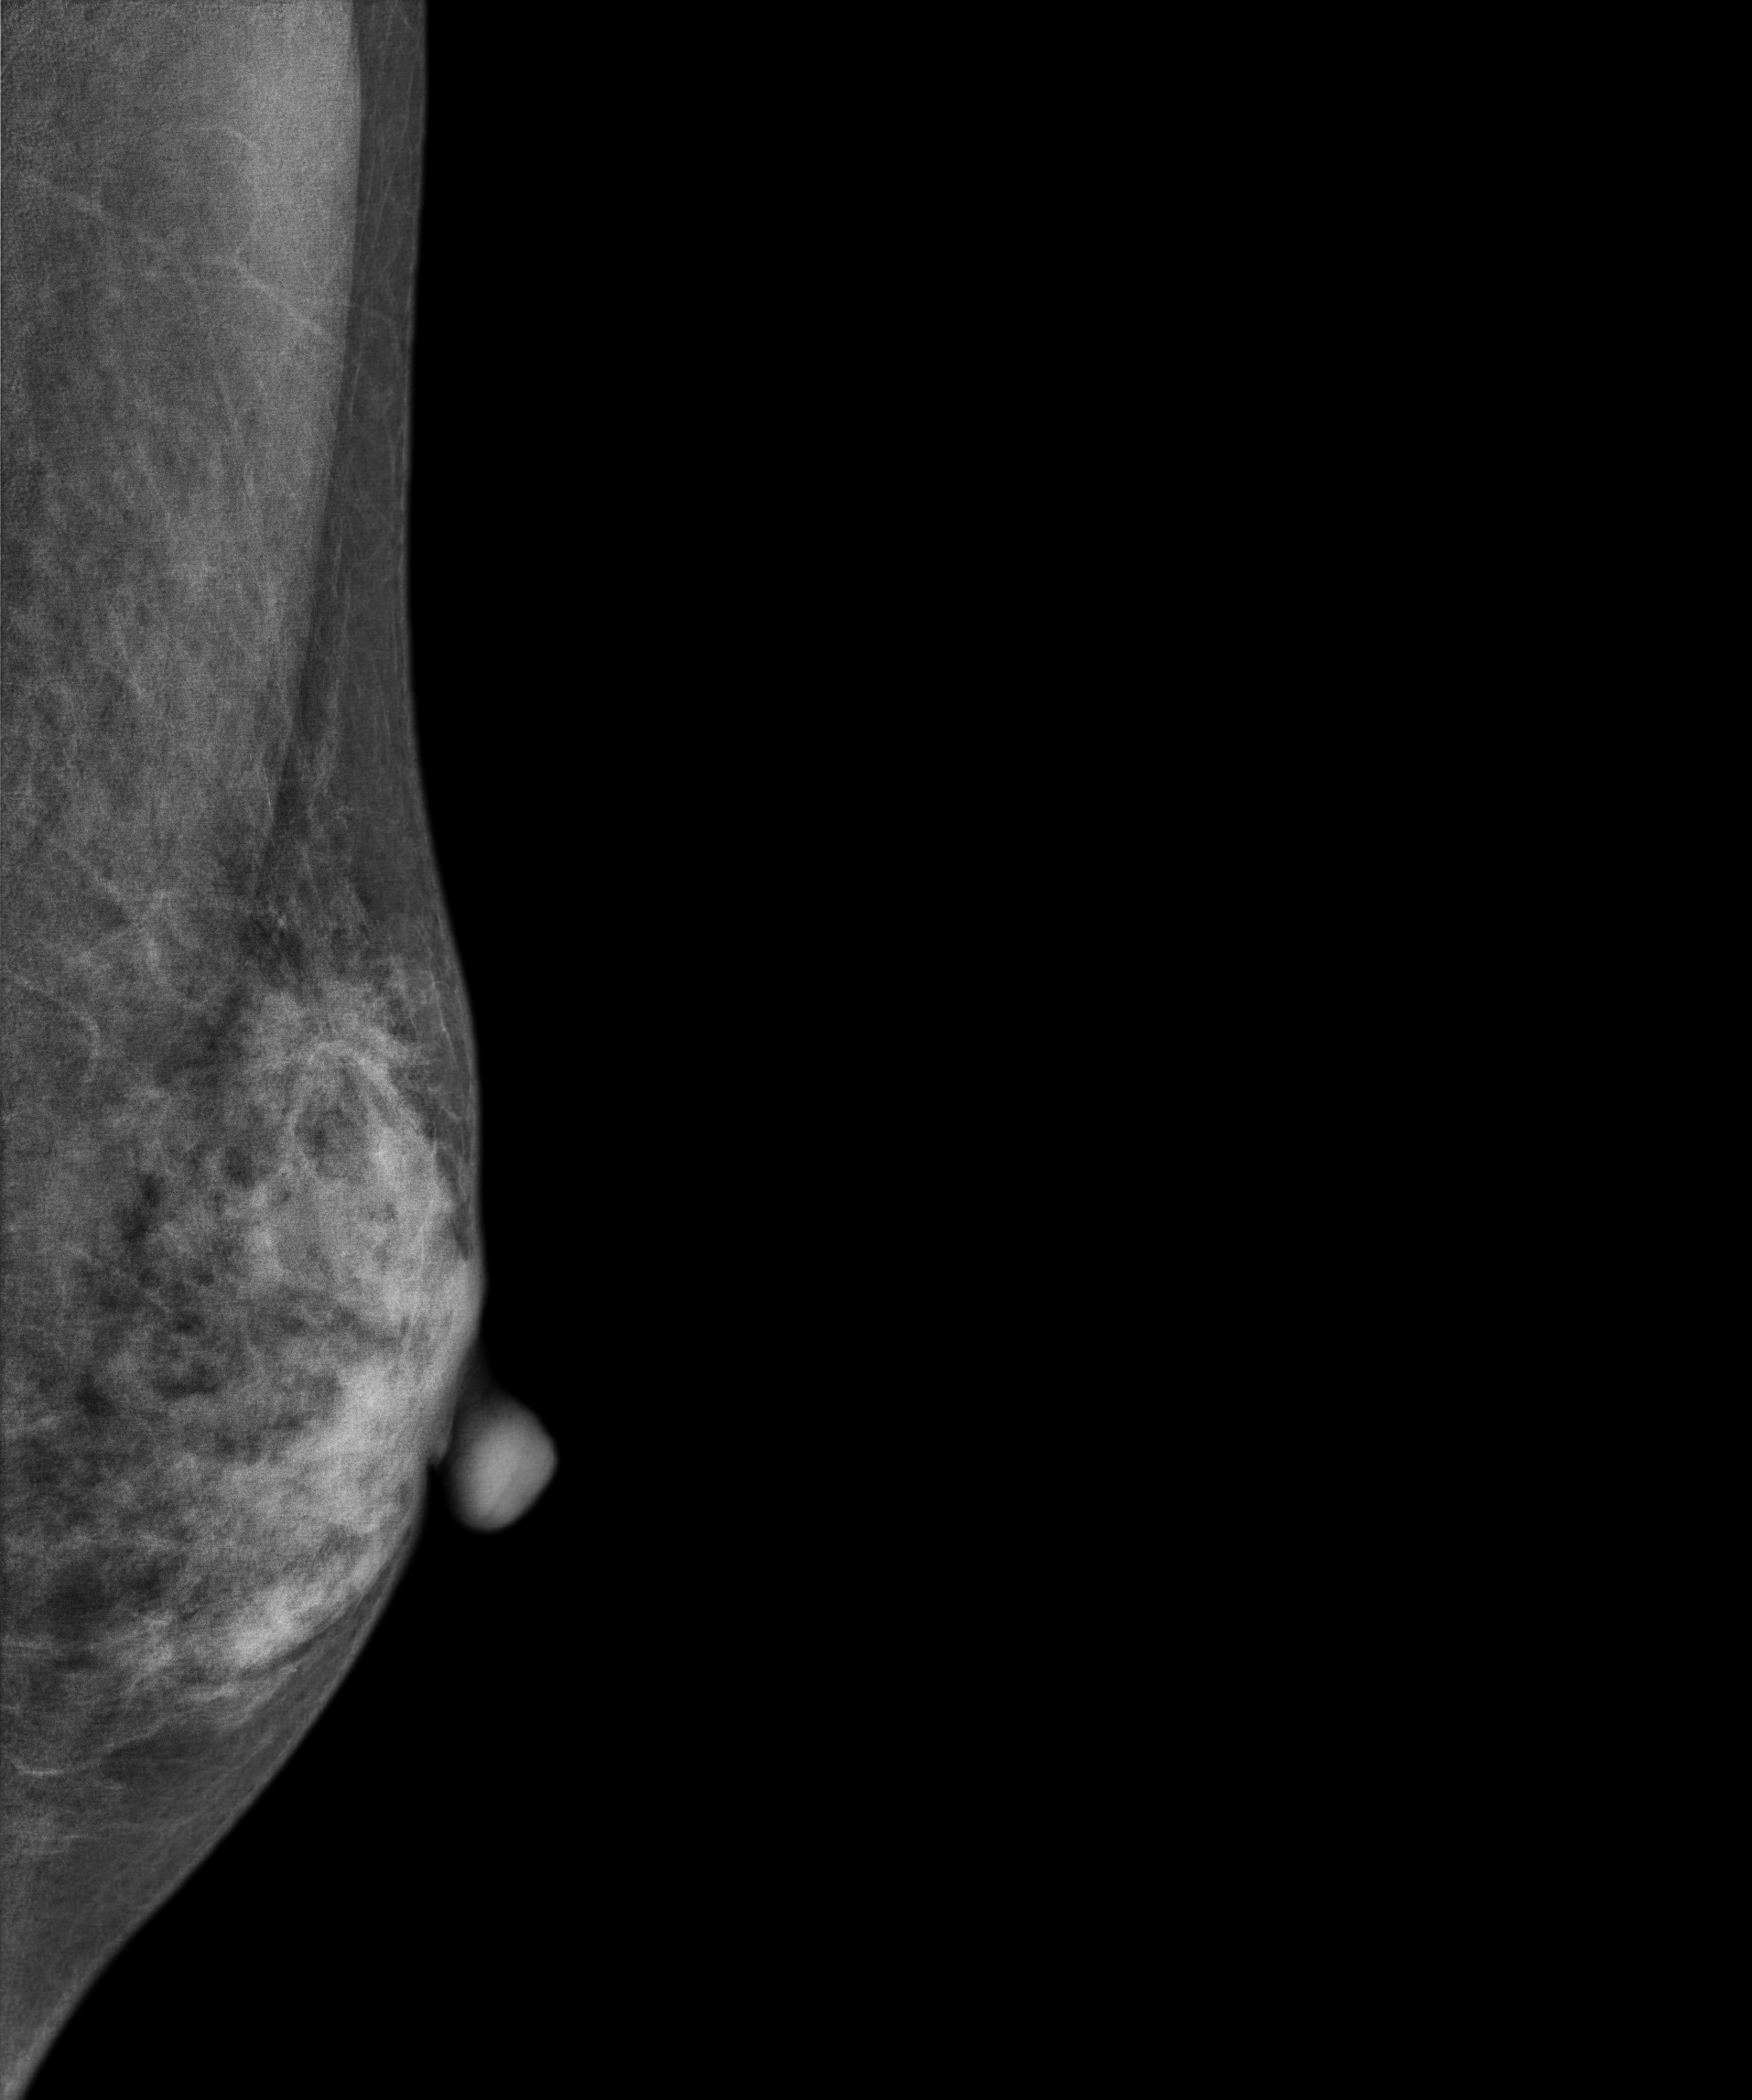
Digital mammography. Left breast, medio-lateral oblique projection. Patient age 46.
This breast has a mass, biopsy-proven malignant. Molecular subtype: luminal B.